Cranio-caudal mammogram of the right breast. 64-year-old patient.
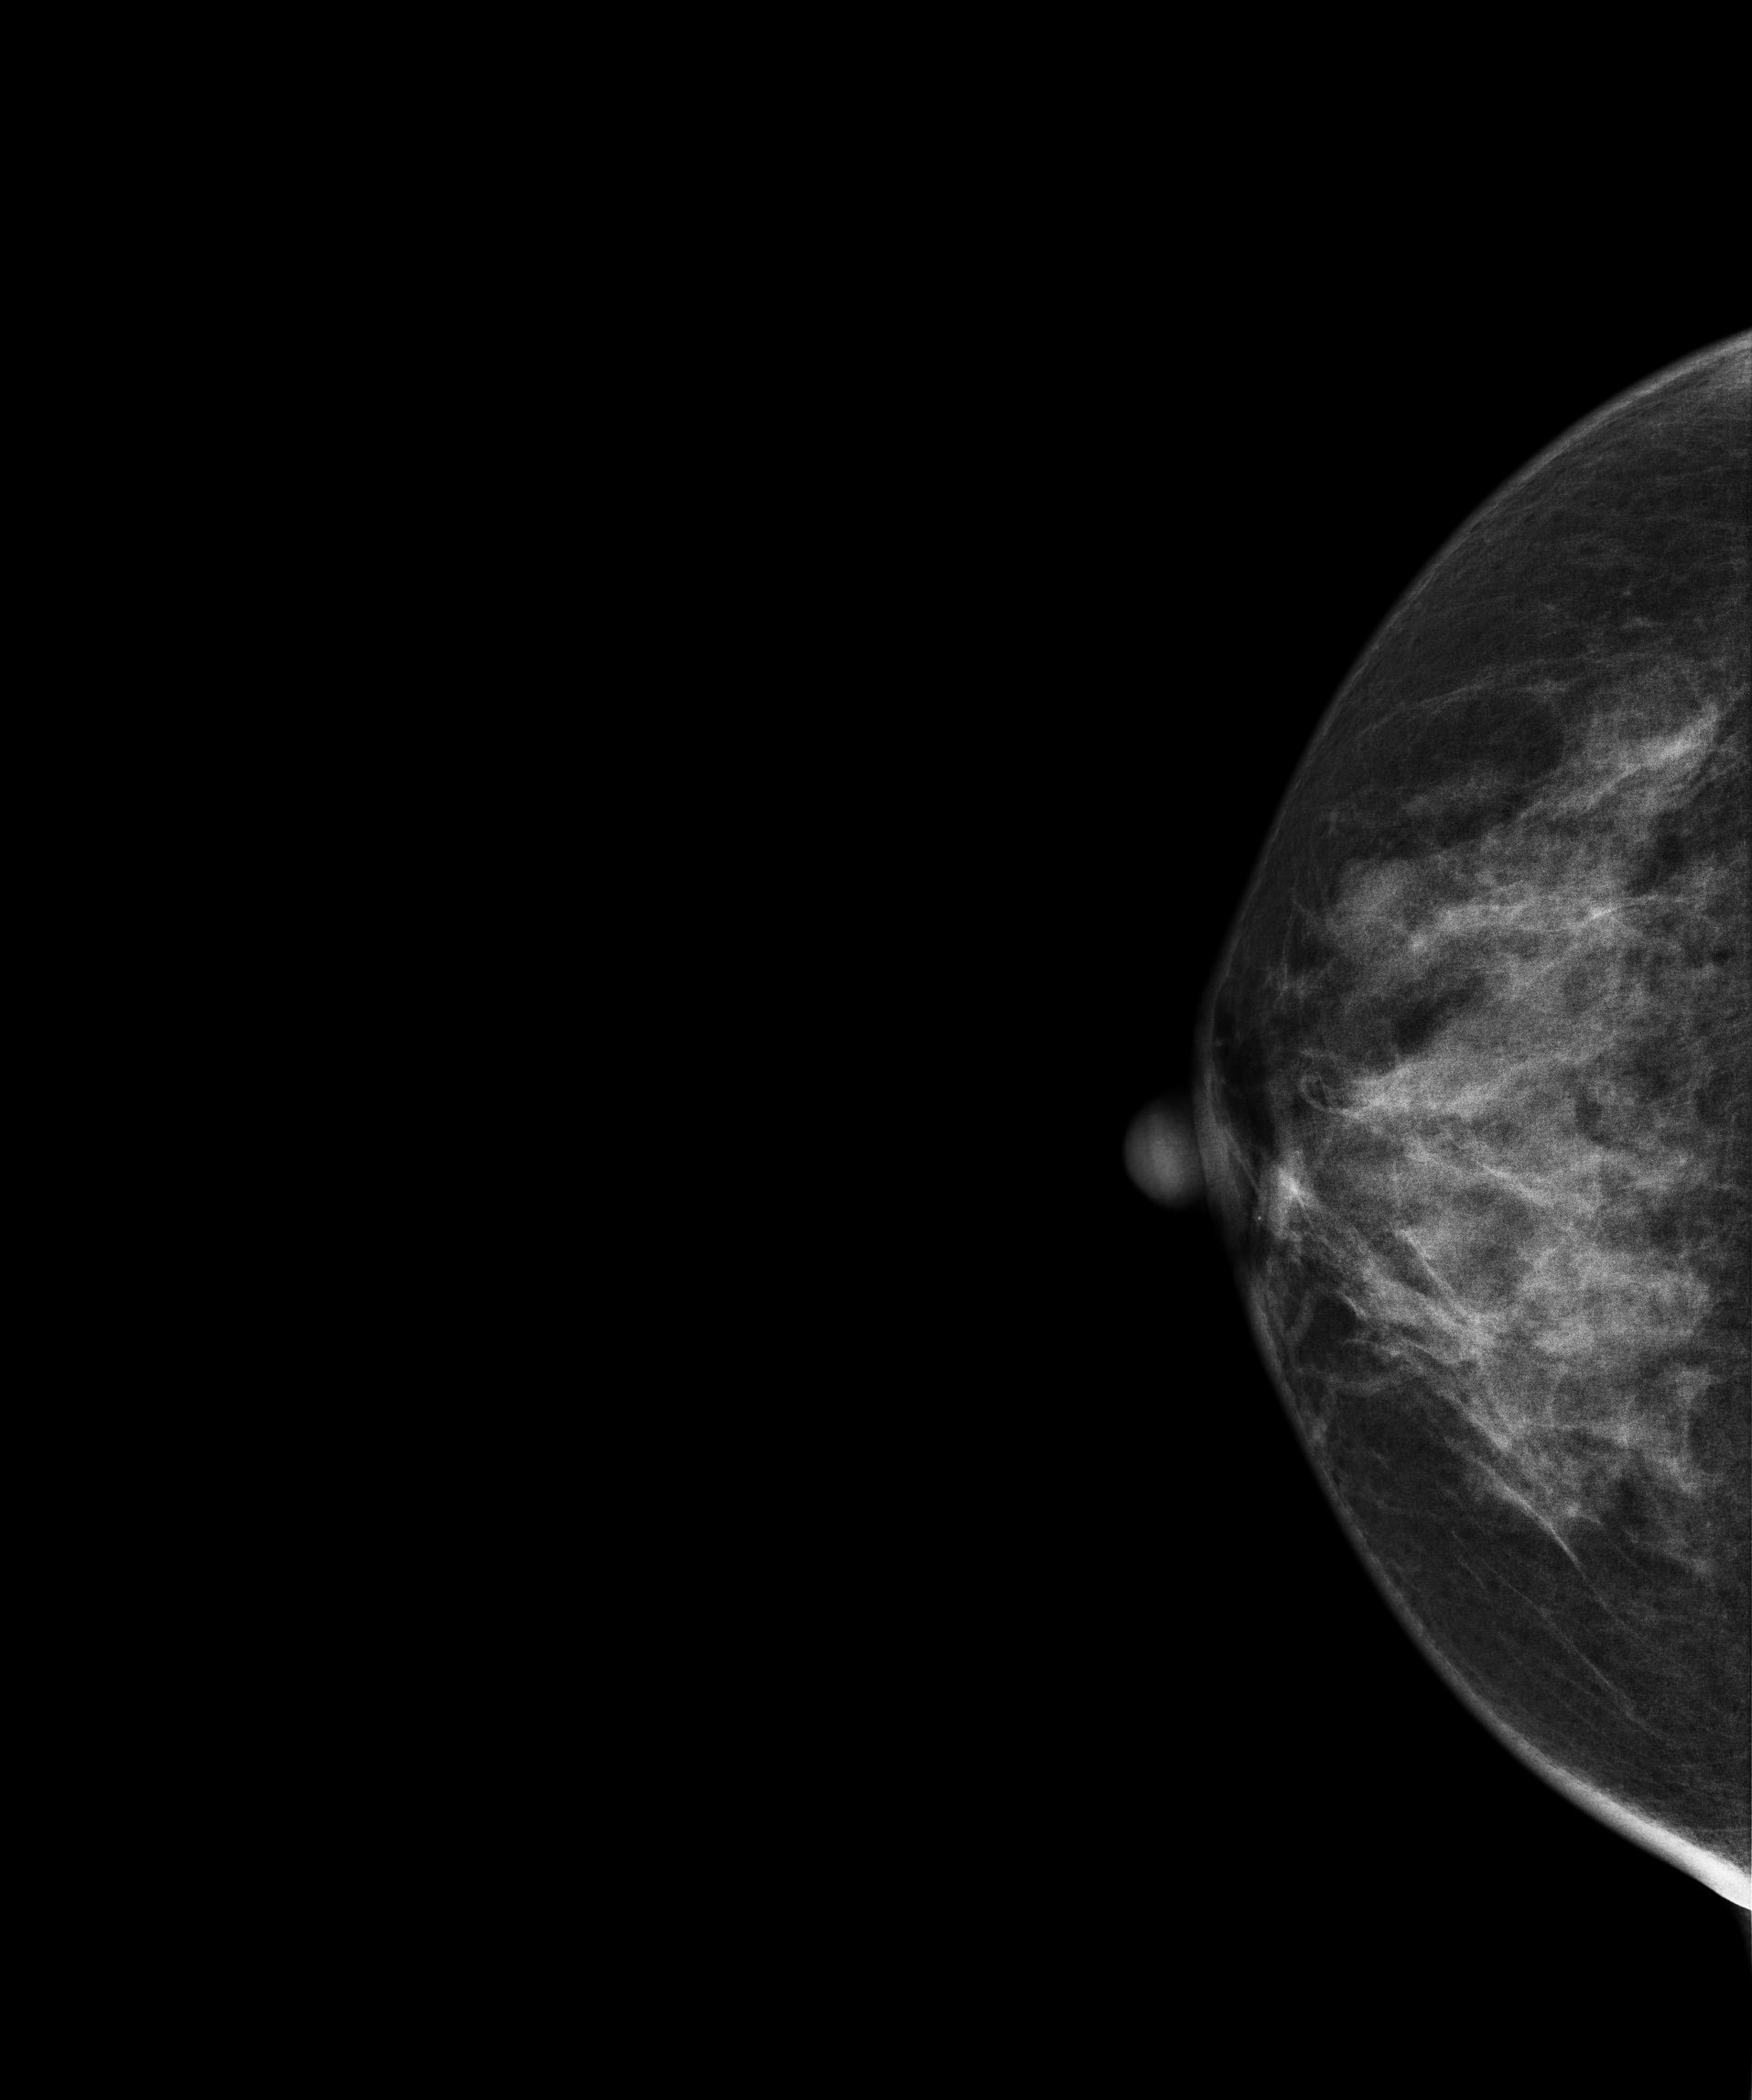
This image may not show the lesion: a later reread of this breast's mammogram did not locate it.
This breast has a mass, biopsy-proven benign.